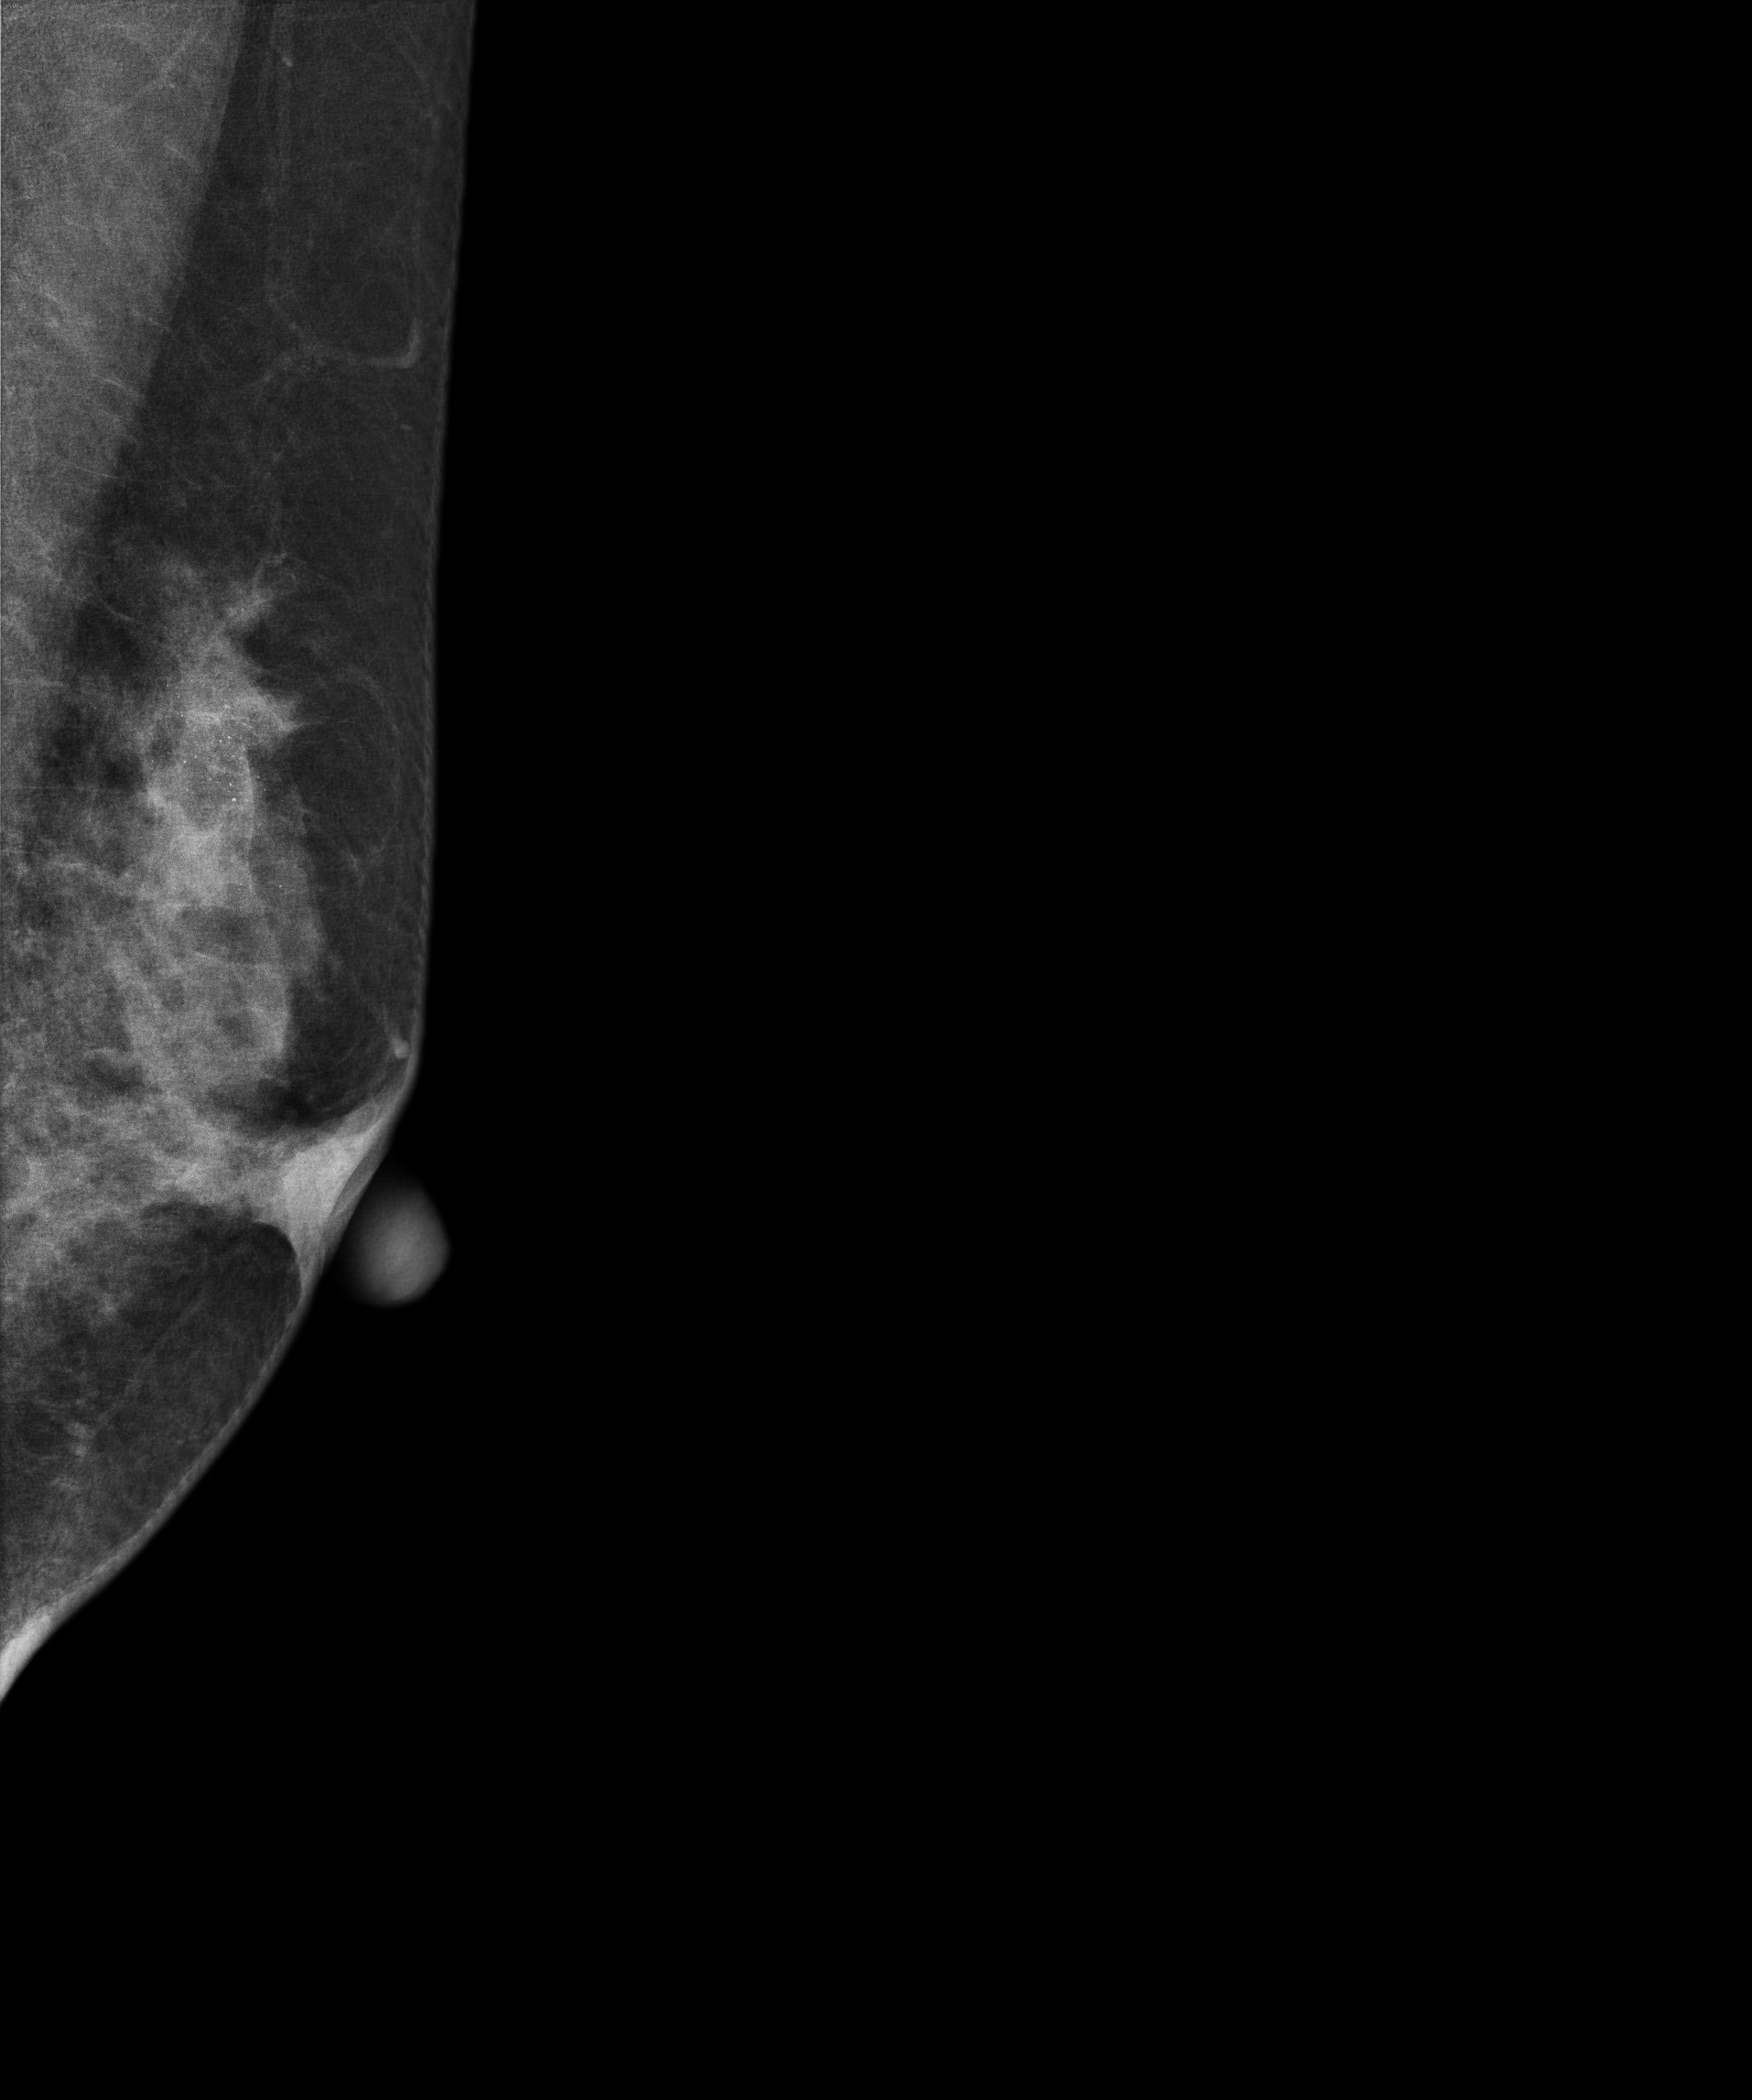
Mammogram — left MLO. 47-year-old patient.
This breast has a mass and calcifications, biopsy-proven benign.